Mammogram — right MLO. 60 y/o patient.
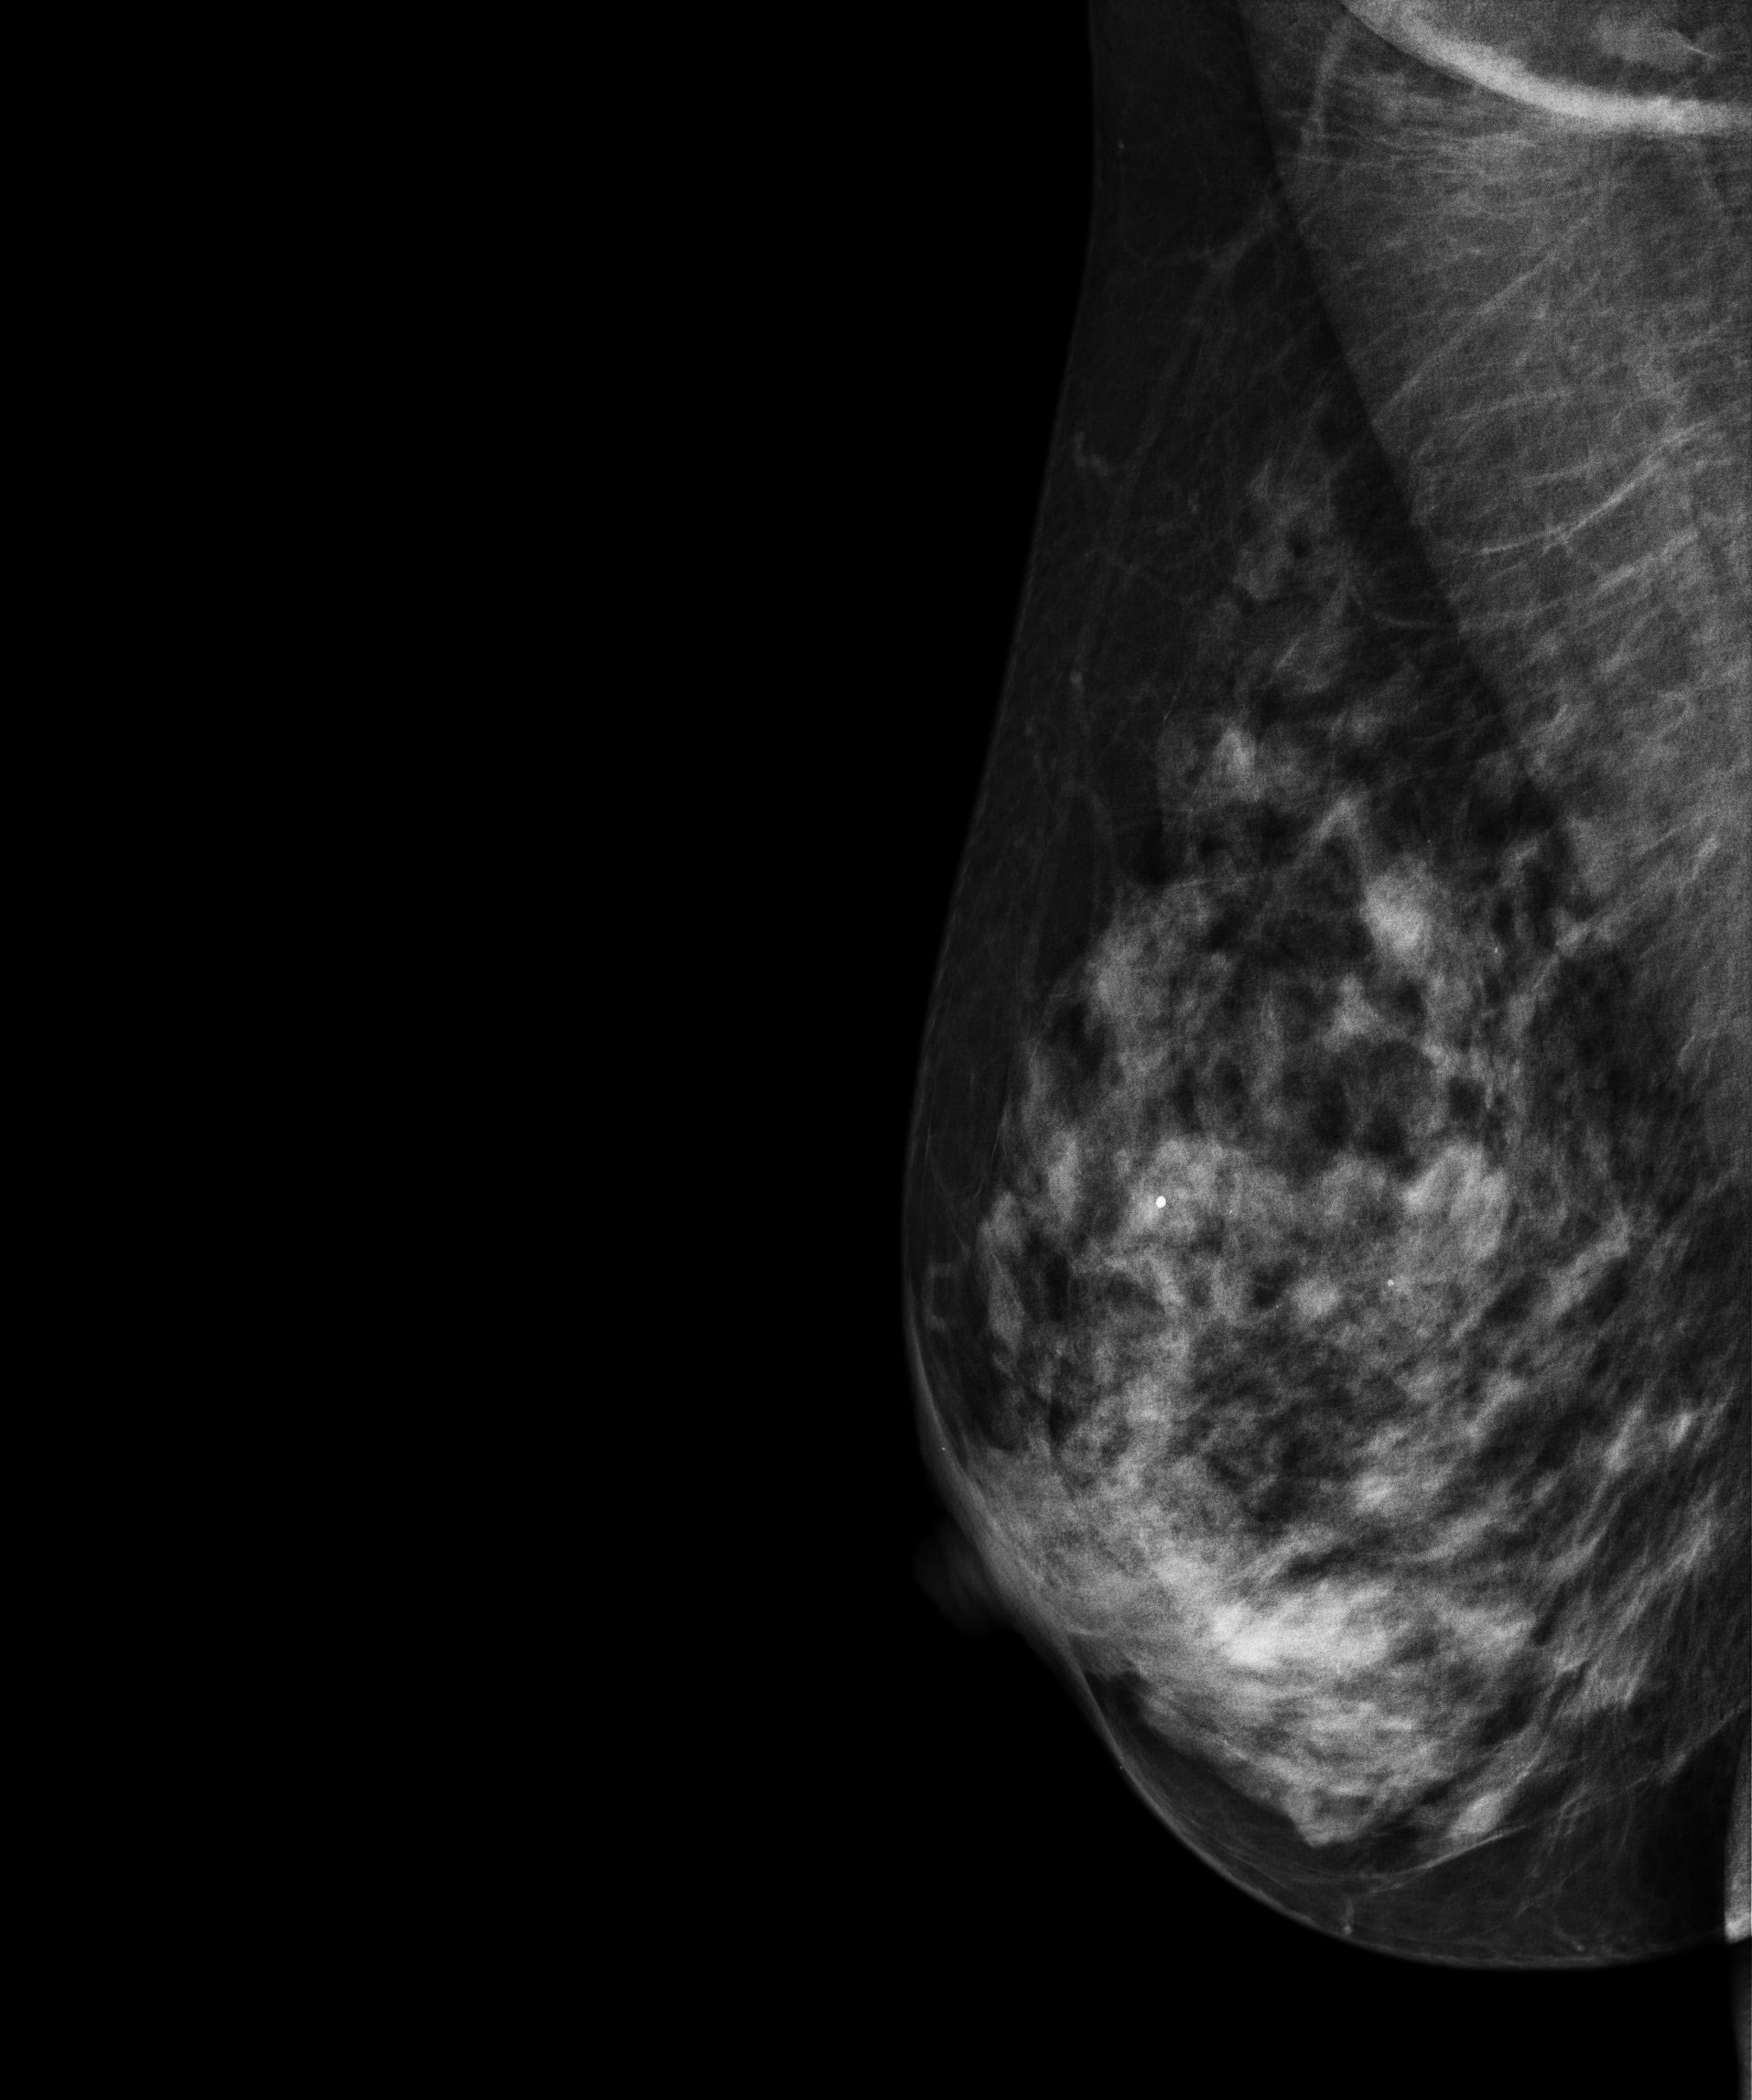
Contralateral breast — no documented abnormality on this side.